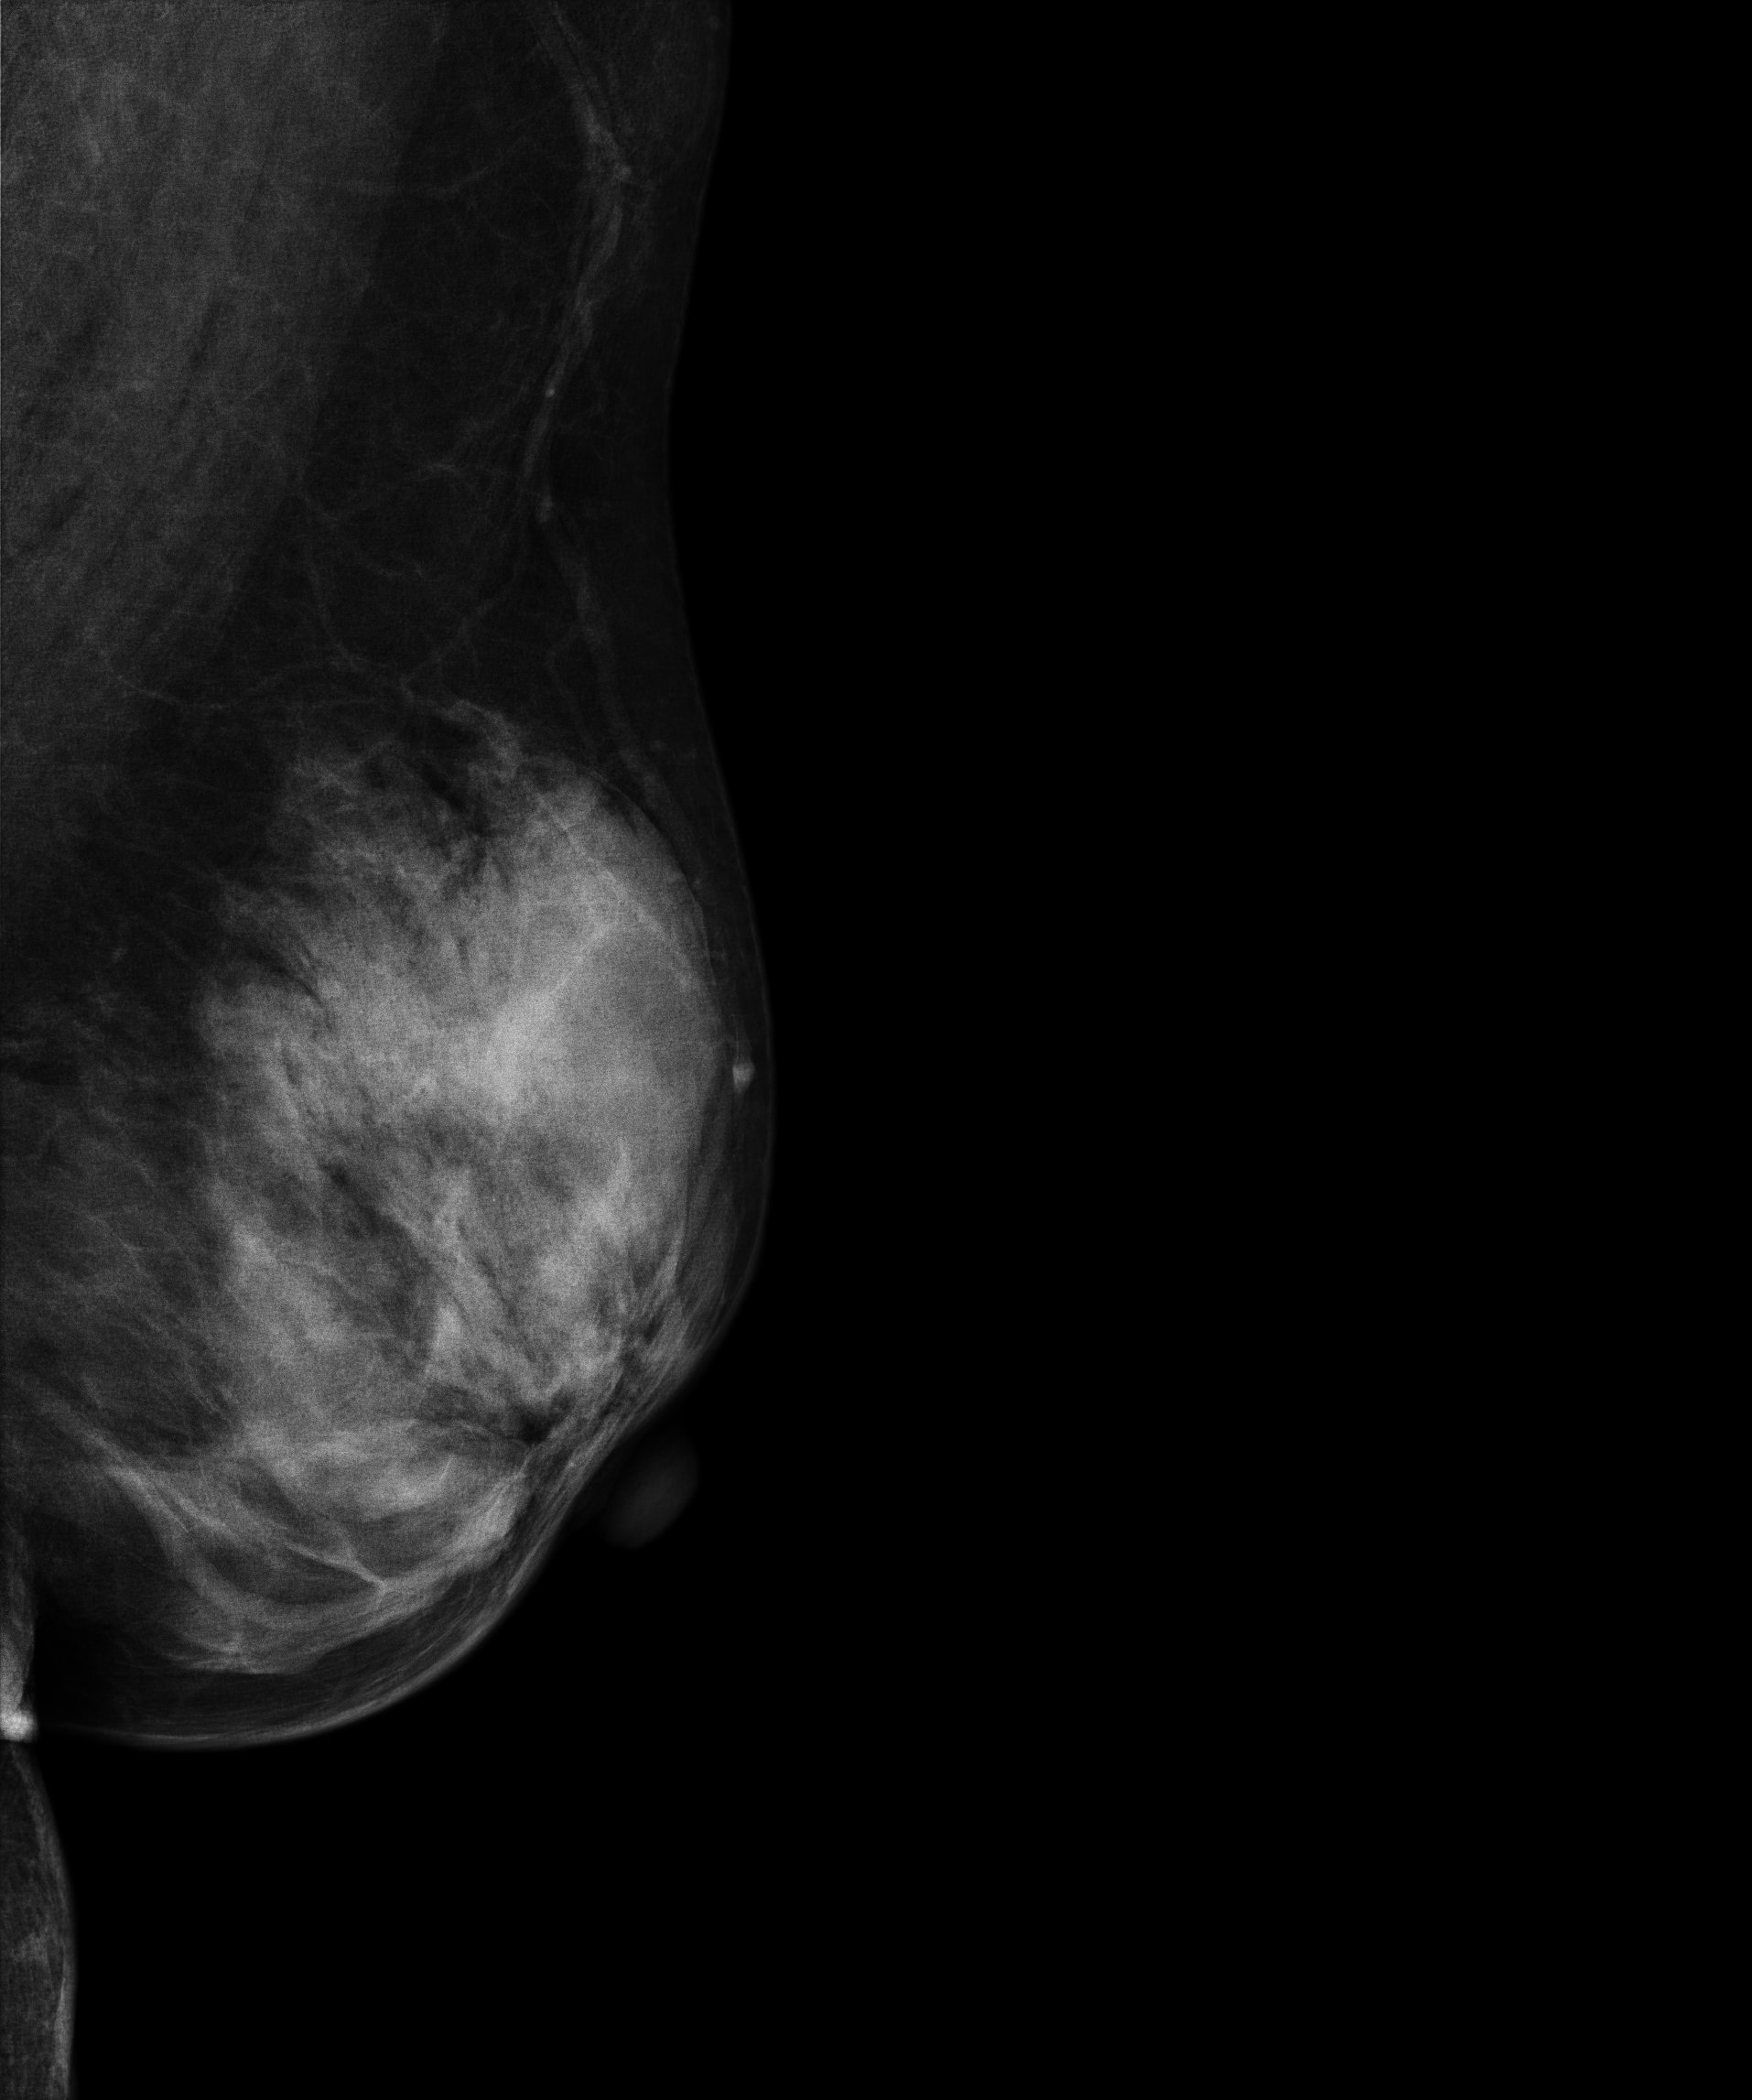
Left-breast mammogram, medio-lateral oblique. Patient age 60.
Contralateral breast — no documented abnormality on this side.